Medio-lateral oblique mammogram of the right breast. Patient age 43.
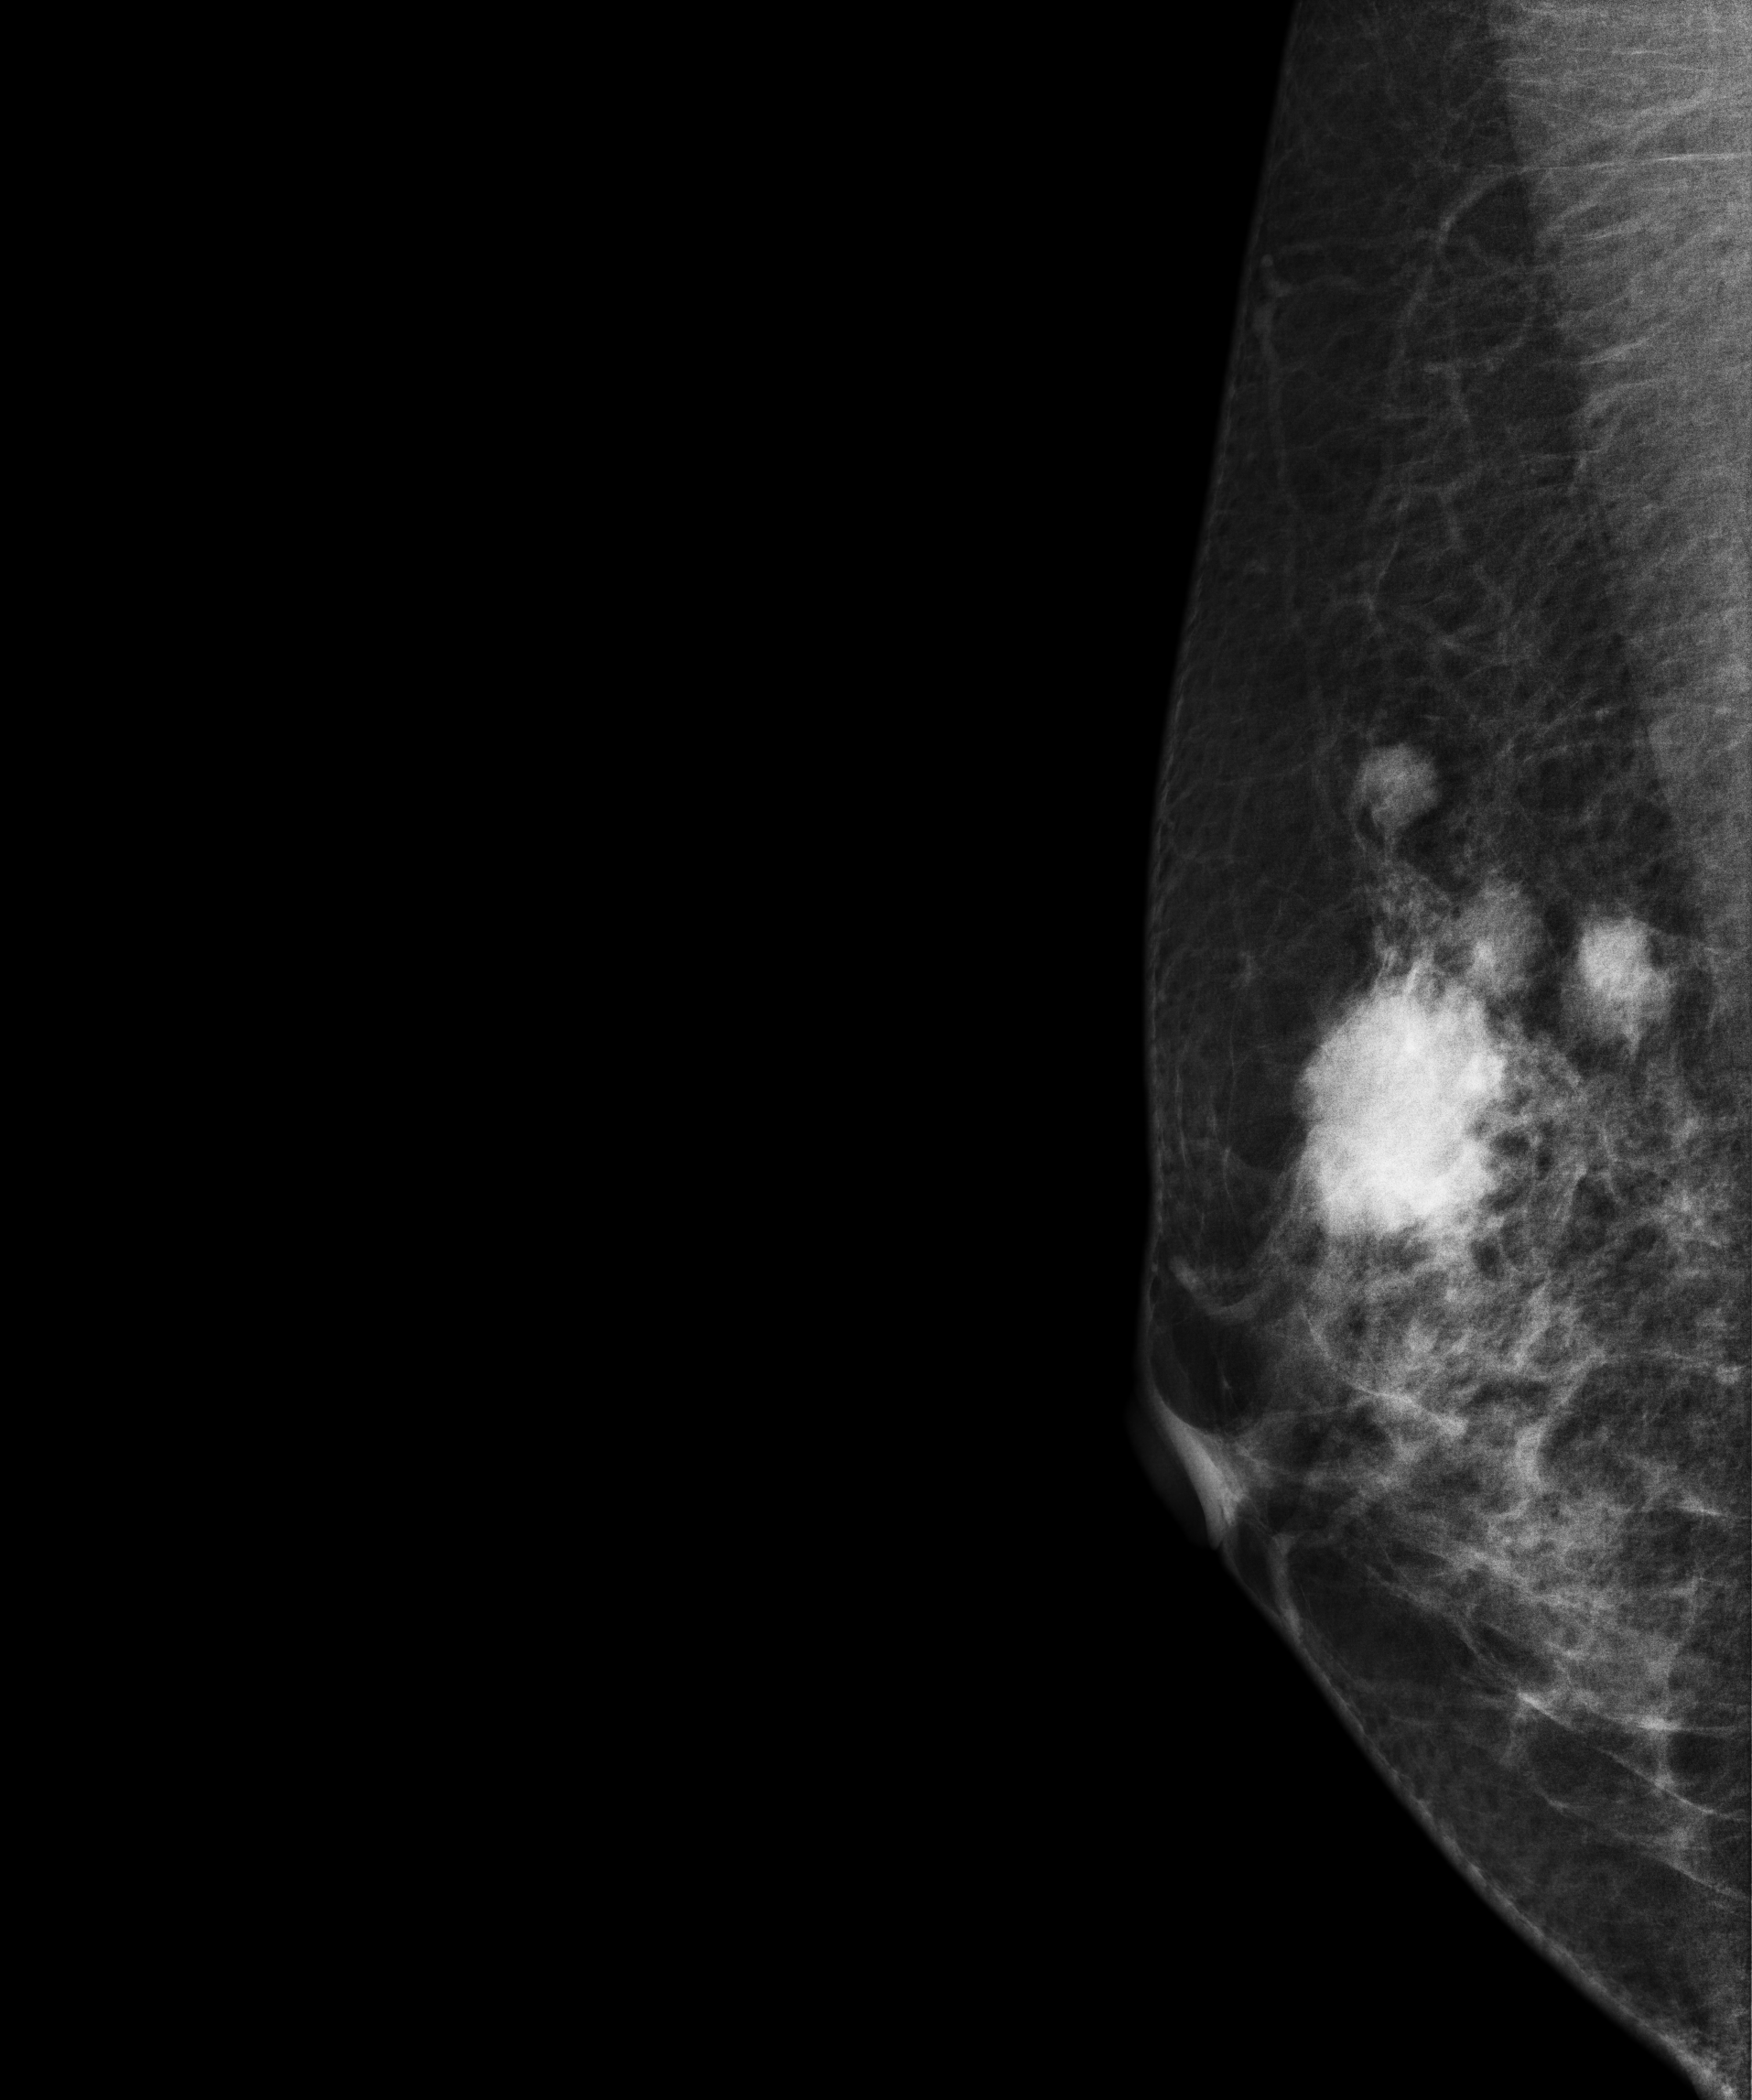
This breast has a mass, biopsy-confirmed malignant.